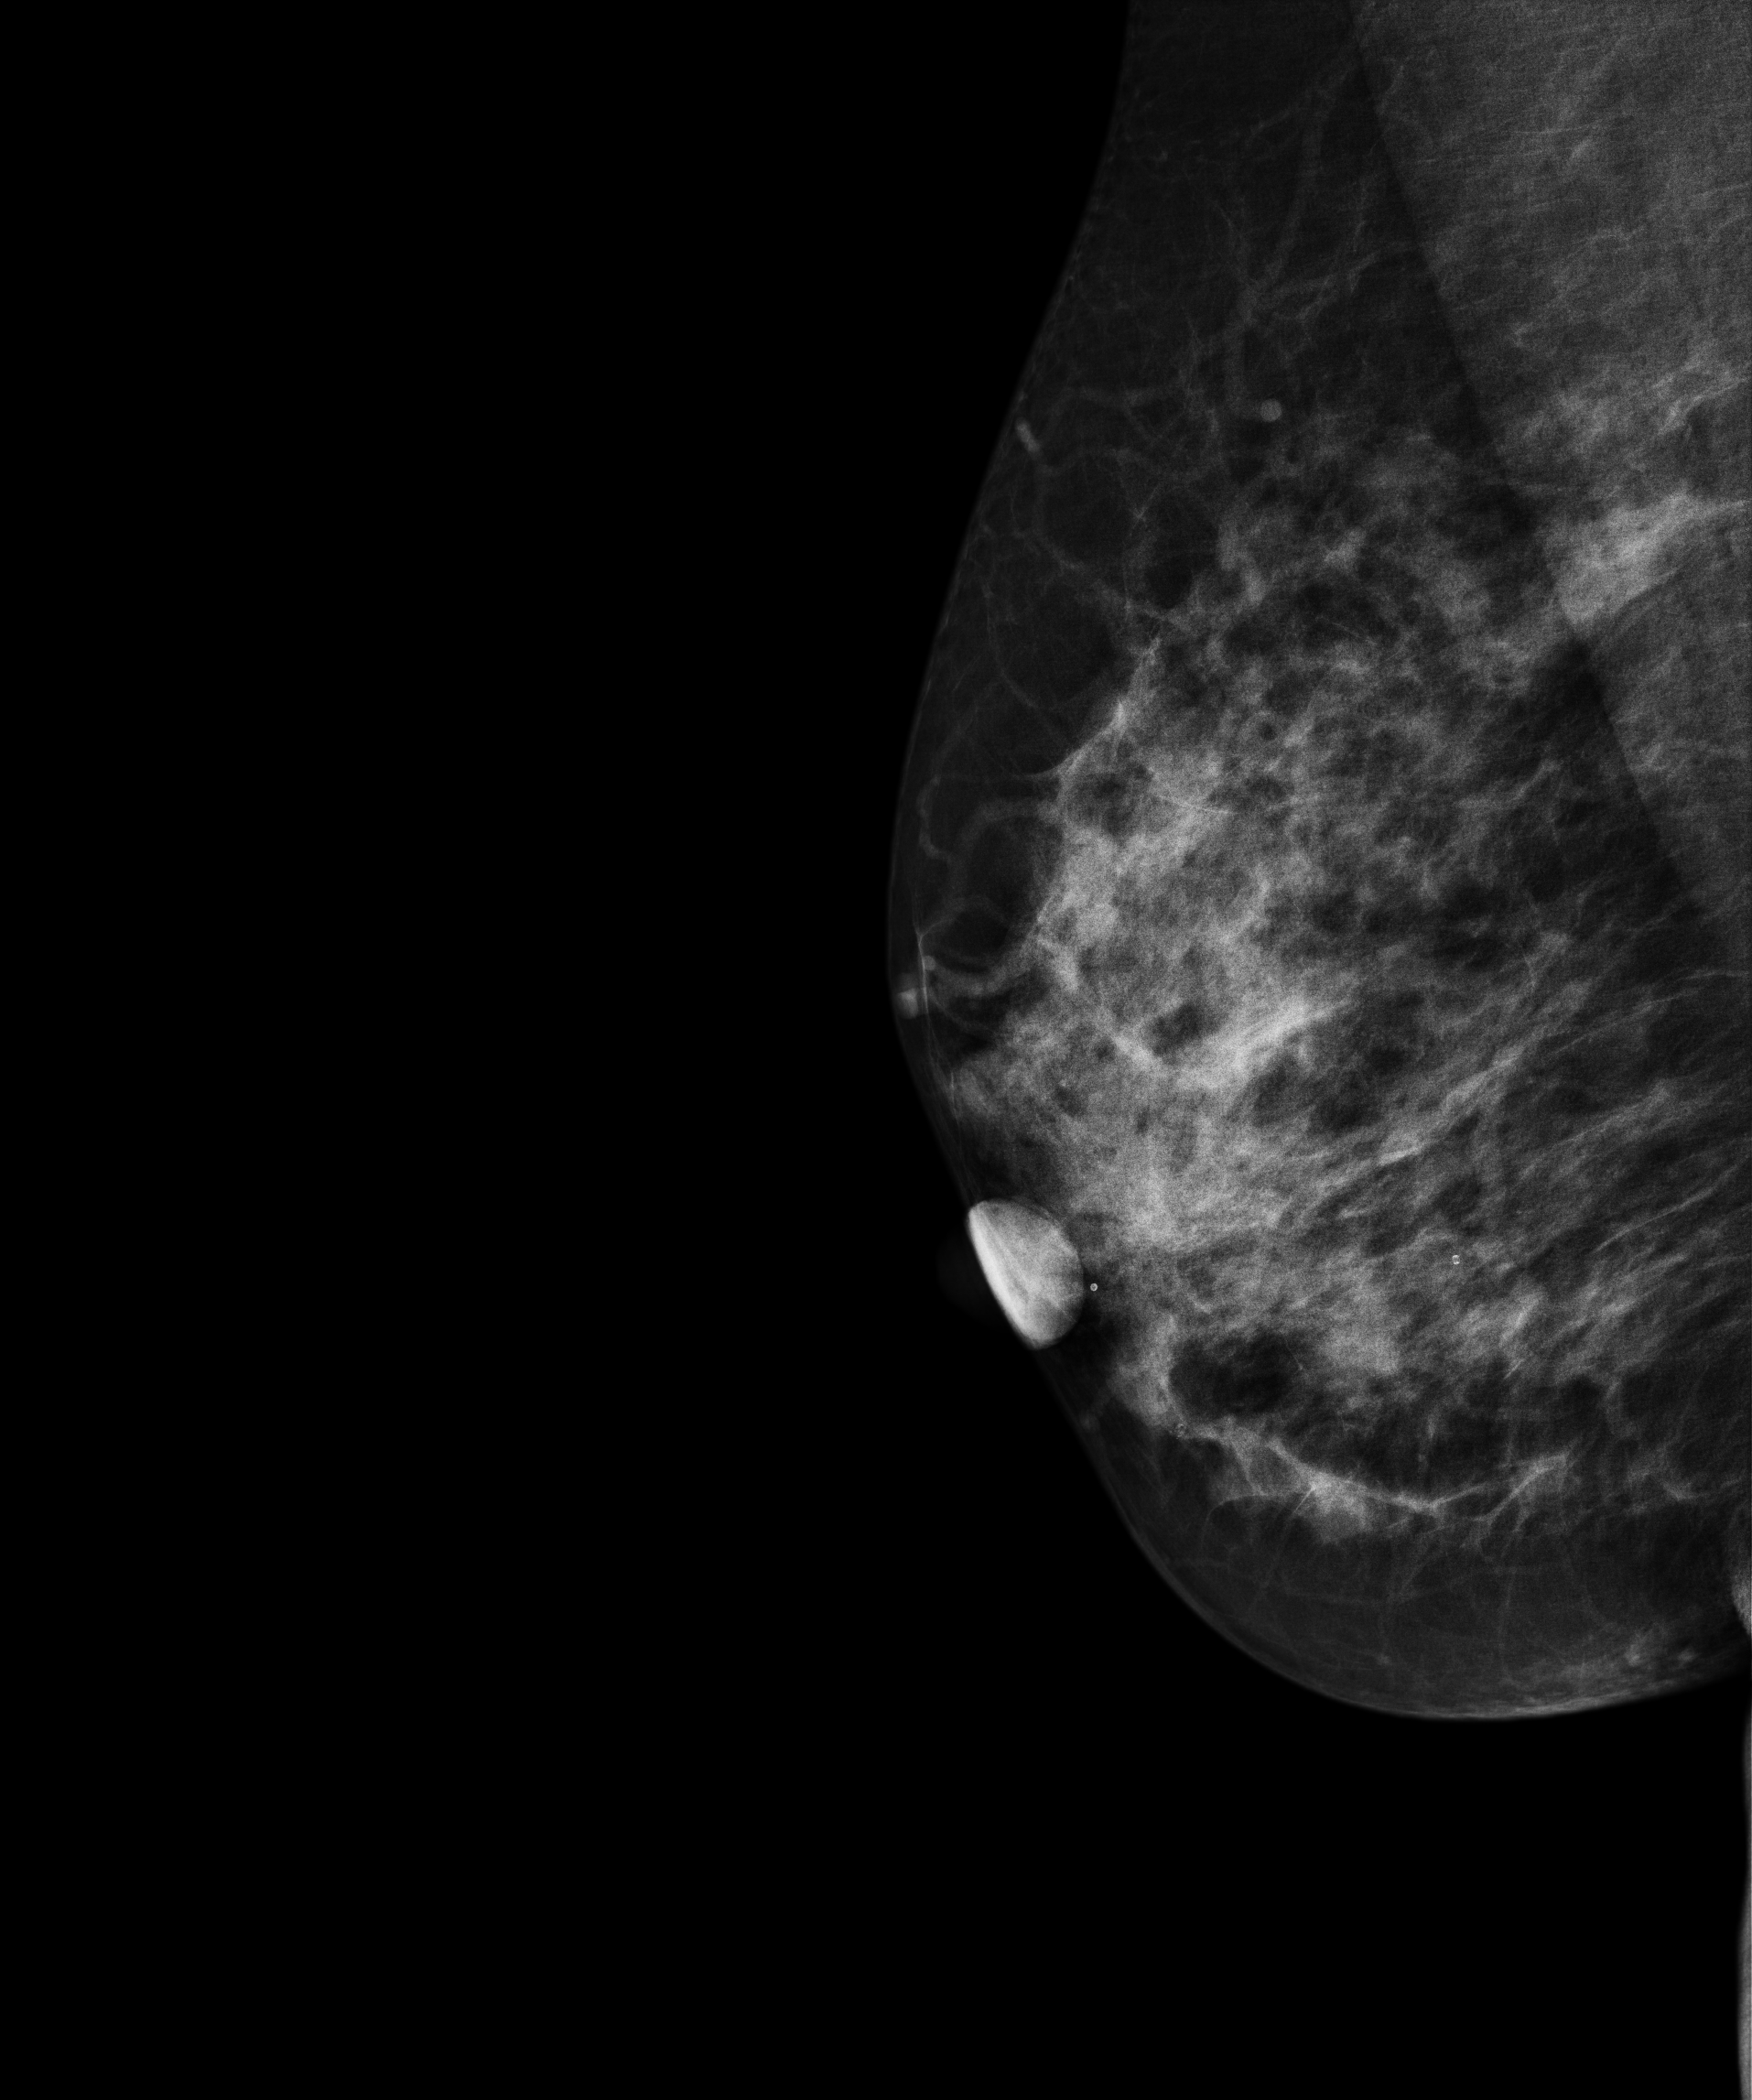
Mammogram, right breast, medio-lateral oblique view. 67 y/o patient.
Contralateral breast — no documented abnormality on this side.